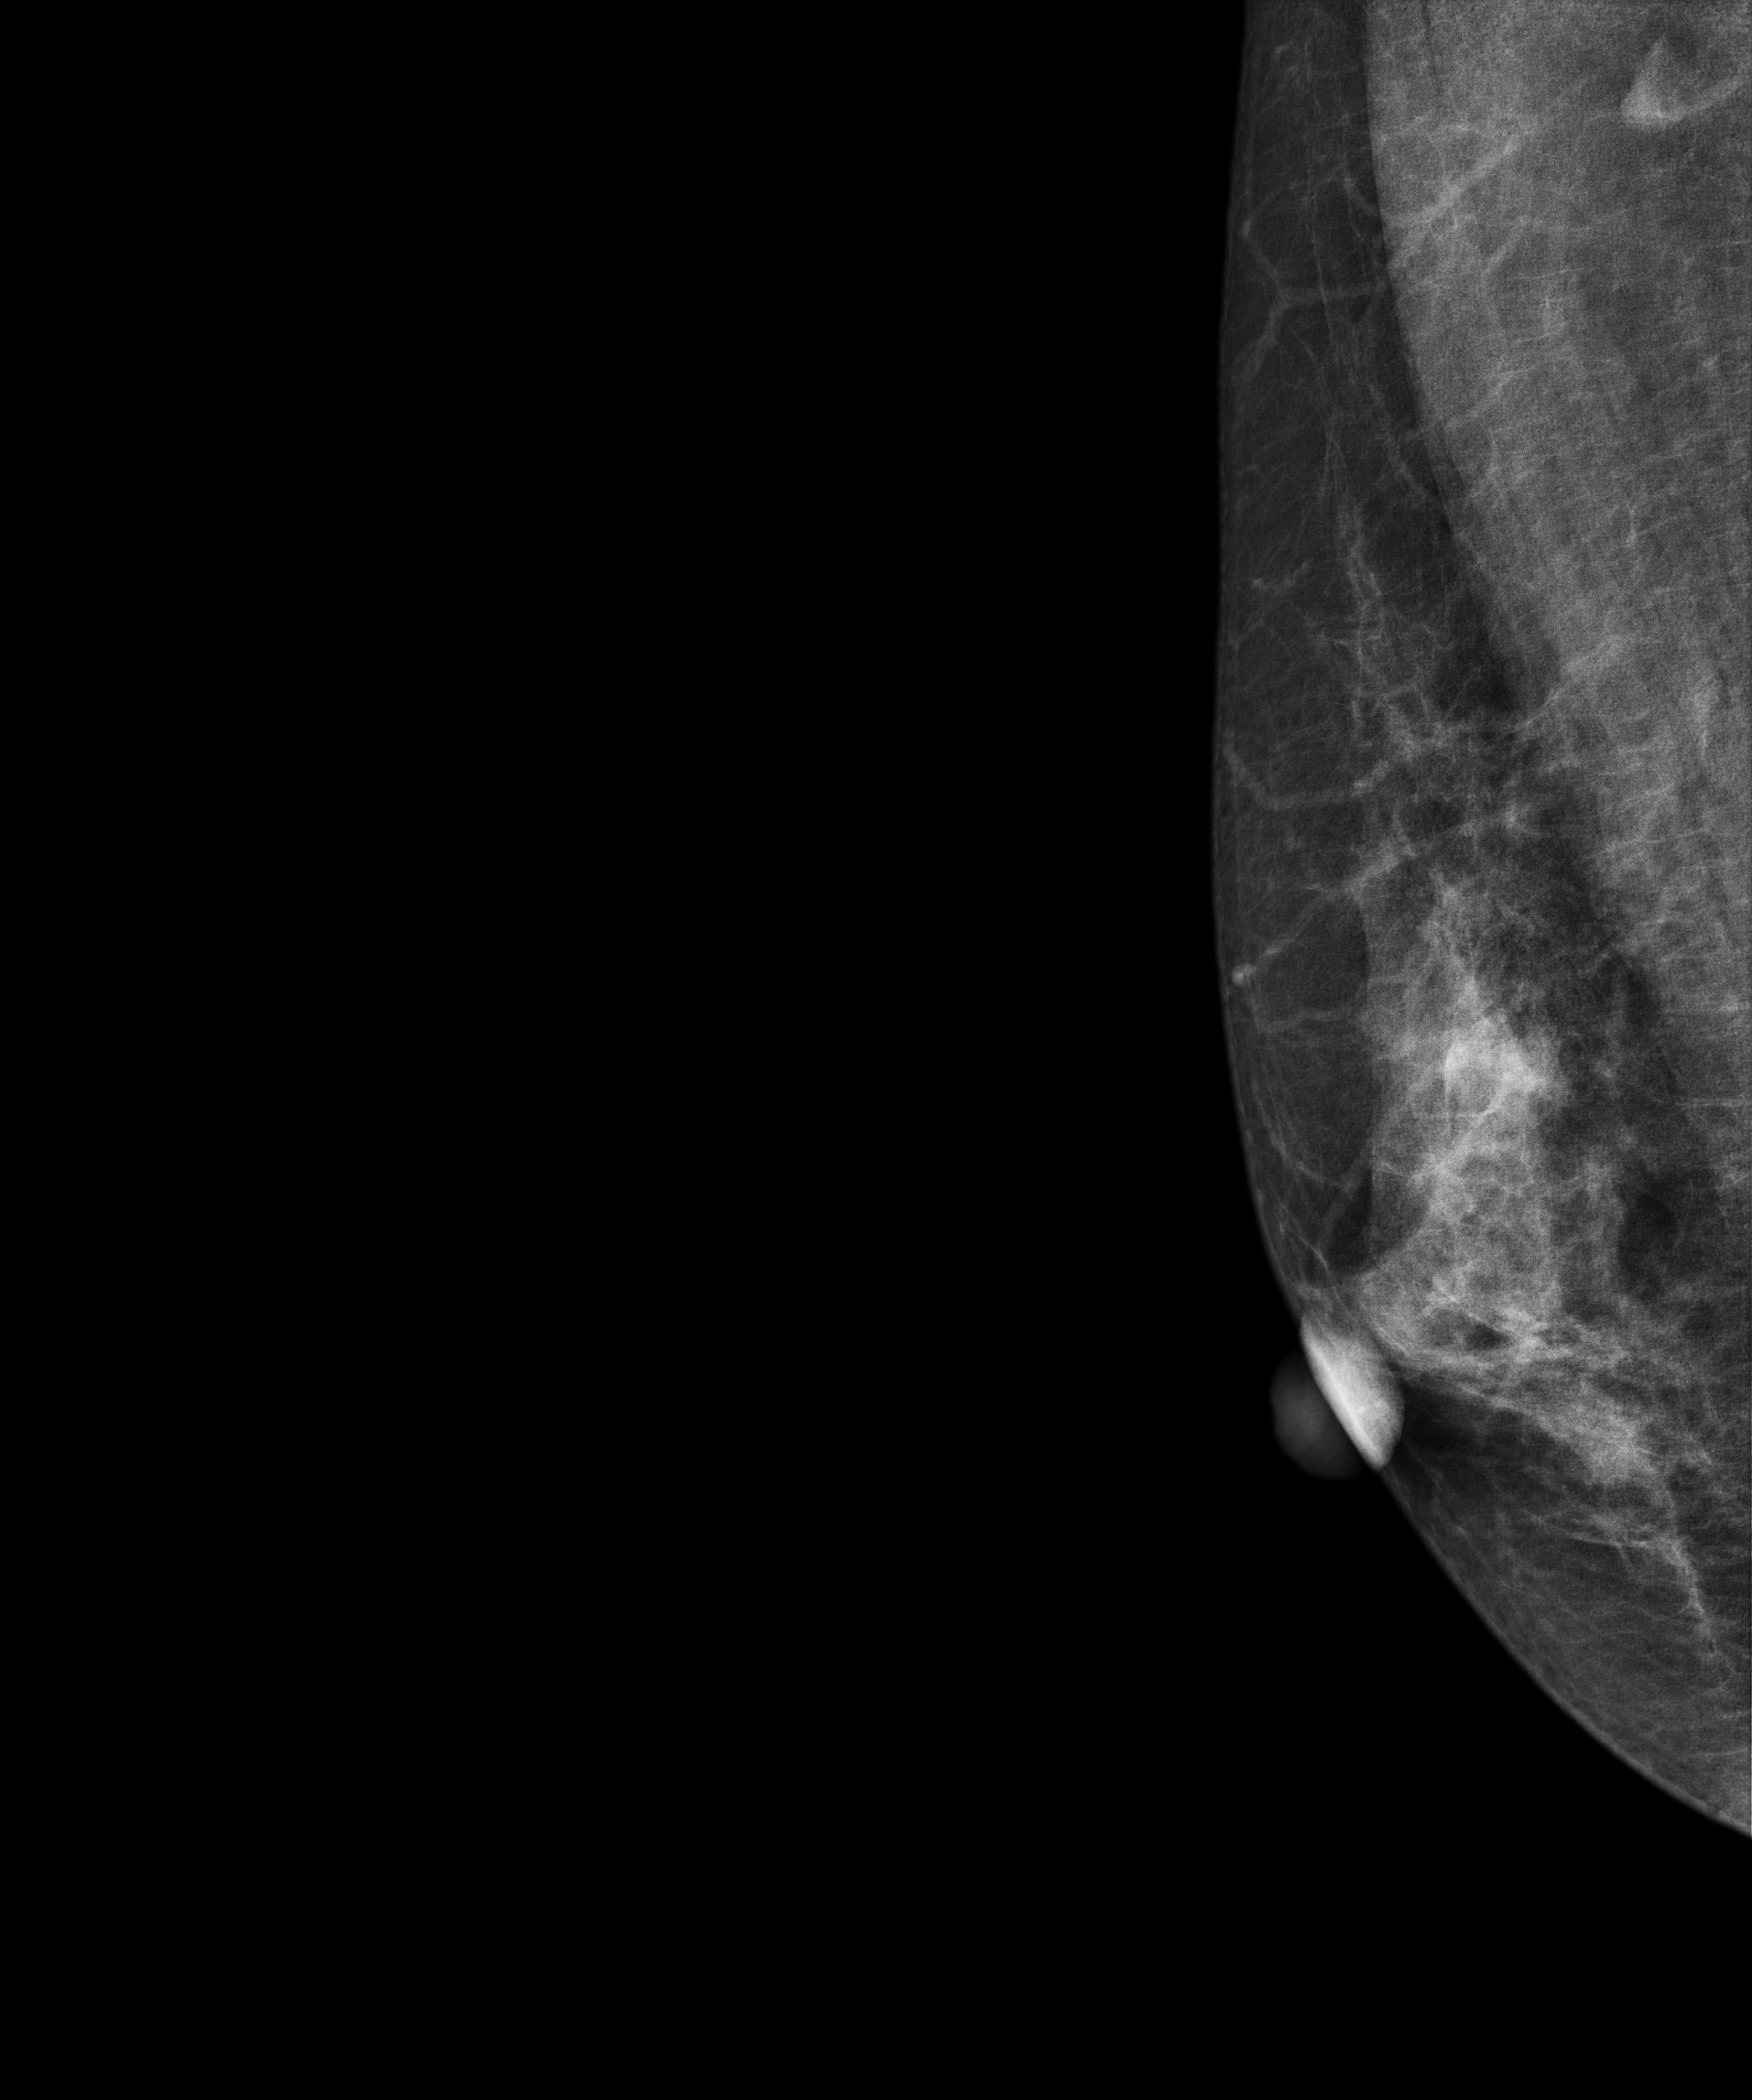
Digital mammography. Right breast, medio-lateral oblique projection. Patient age 41.
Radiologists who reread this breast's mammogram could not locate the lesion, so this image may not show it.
This breast has a mass, histologically confirmed benign.